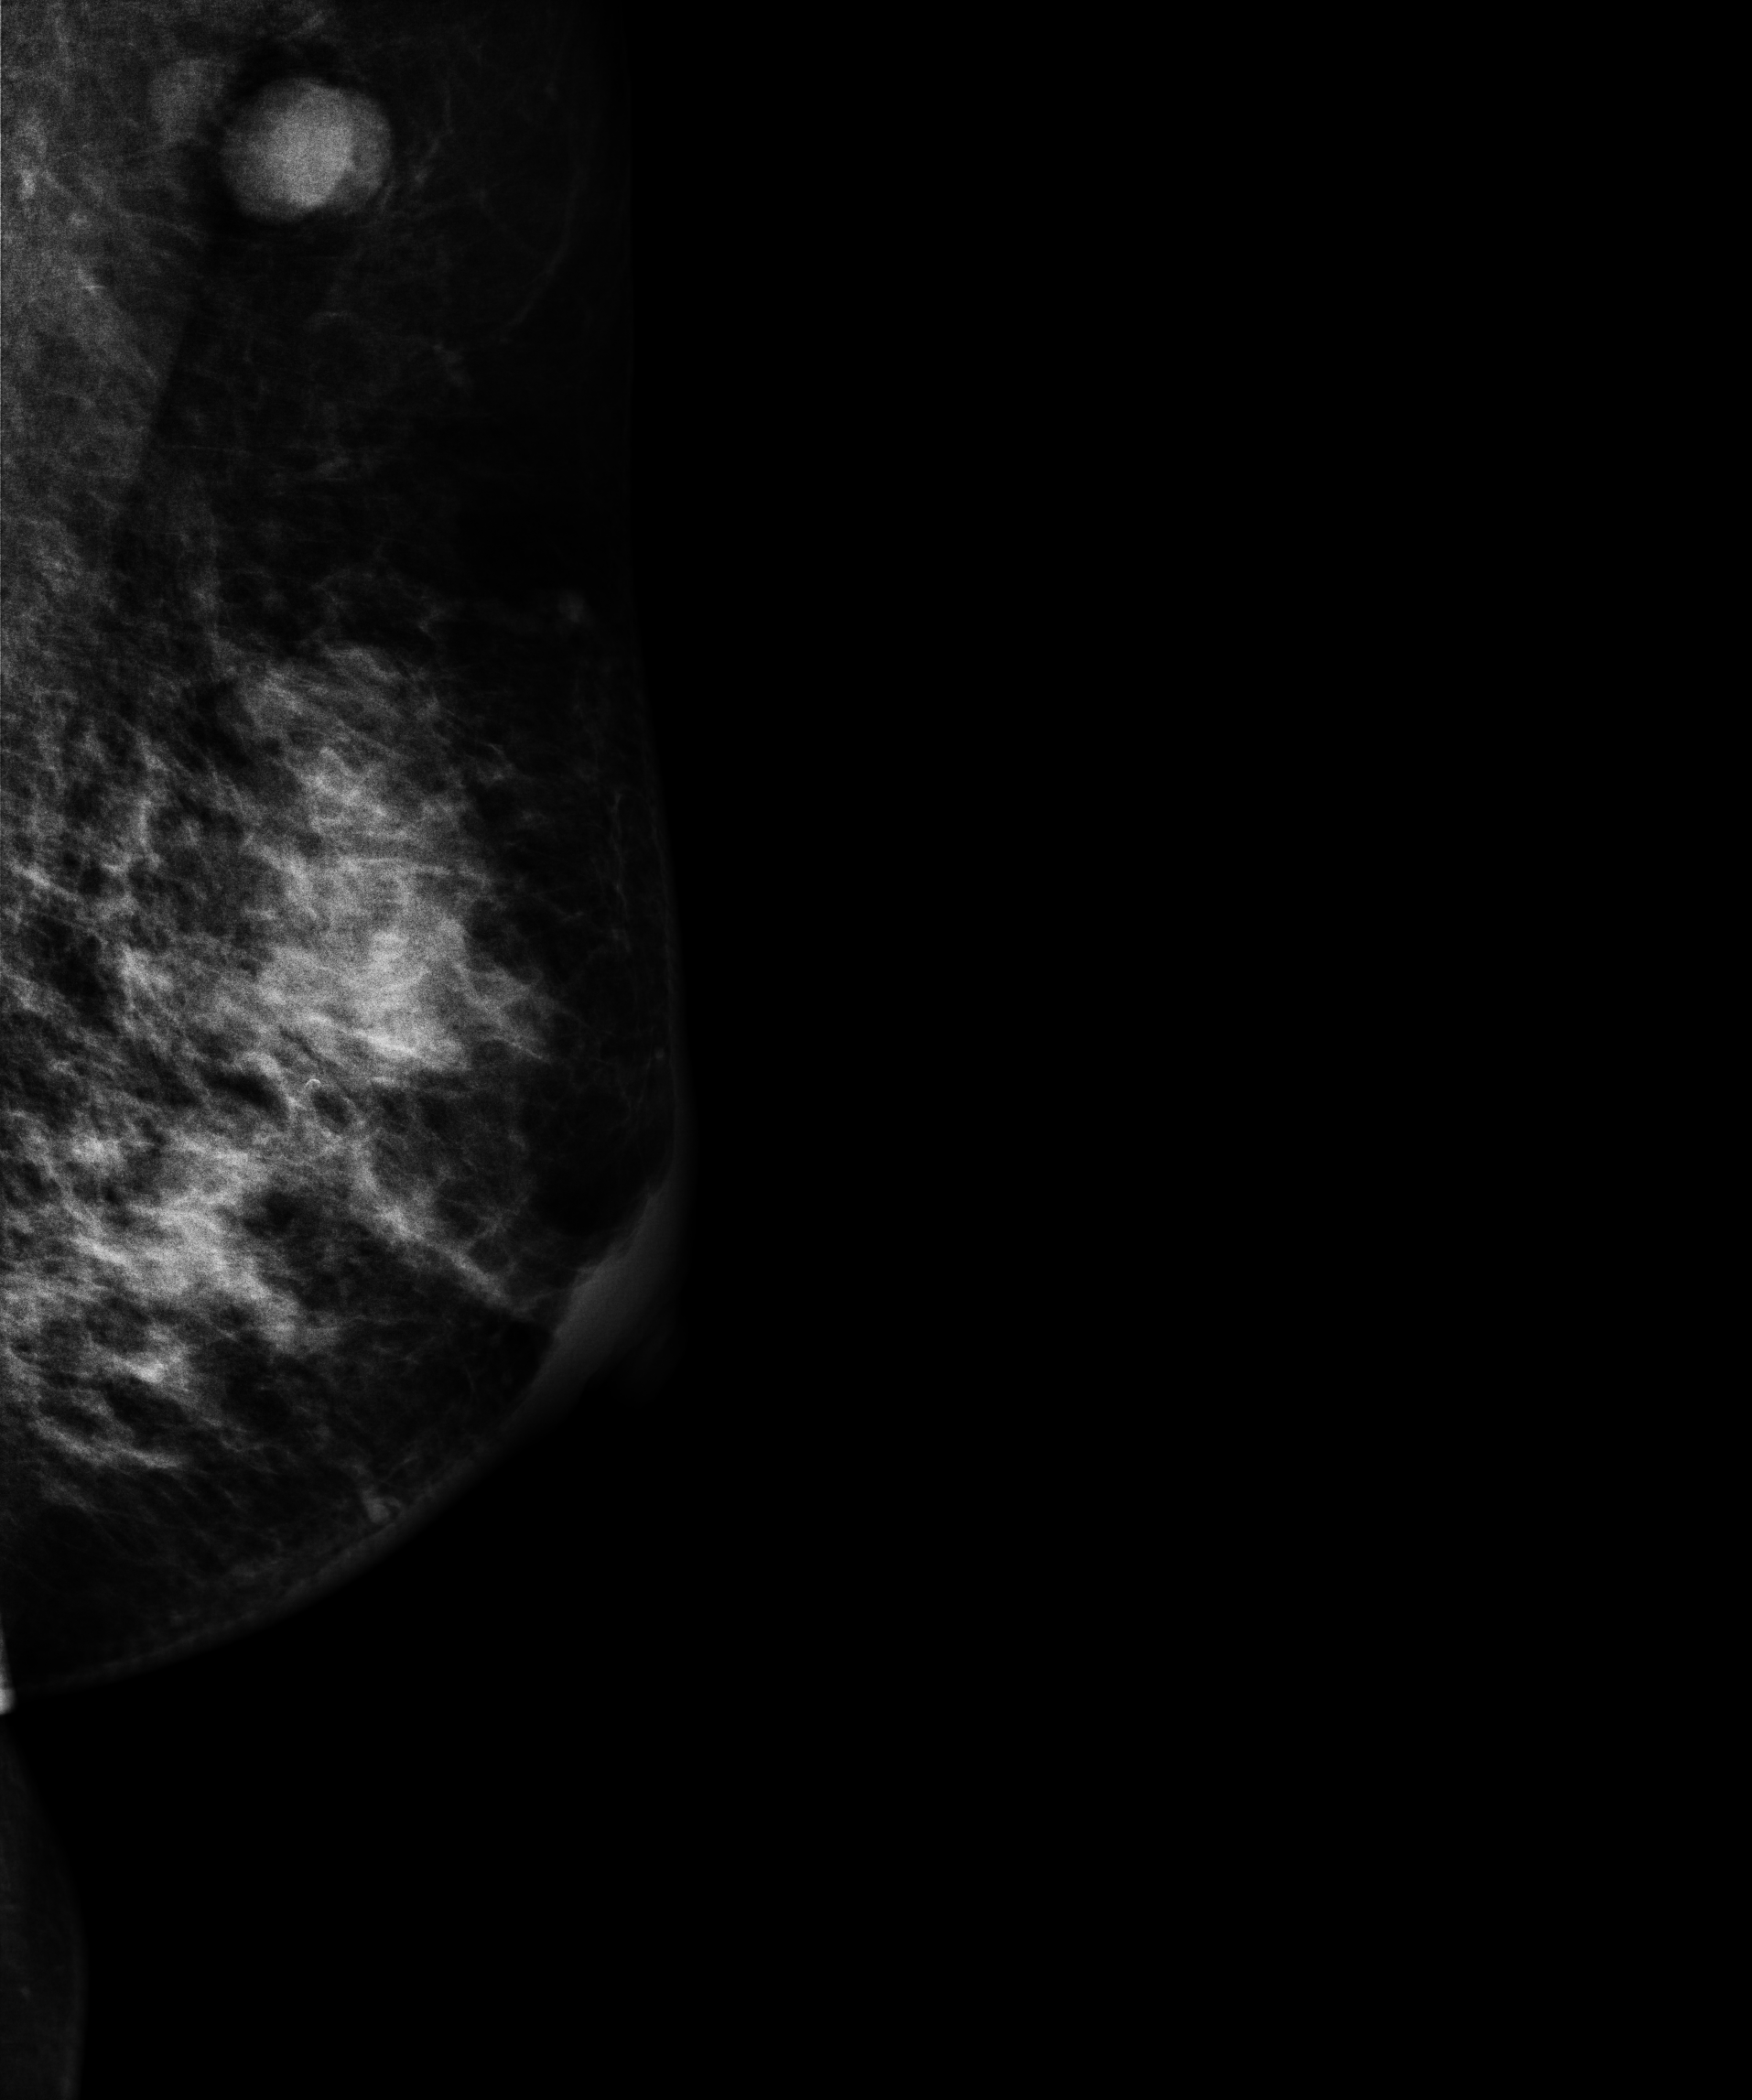
Mammogram, left breast, MLO view. Patient age 50.
Contralateral breast — no documented abnormality on this side.